Mammogram — left MLO. Patient age 34.
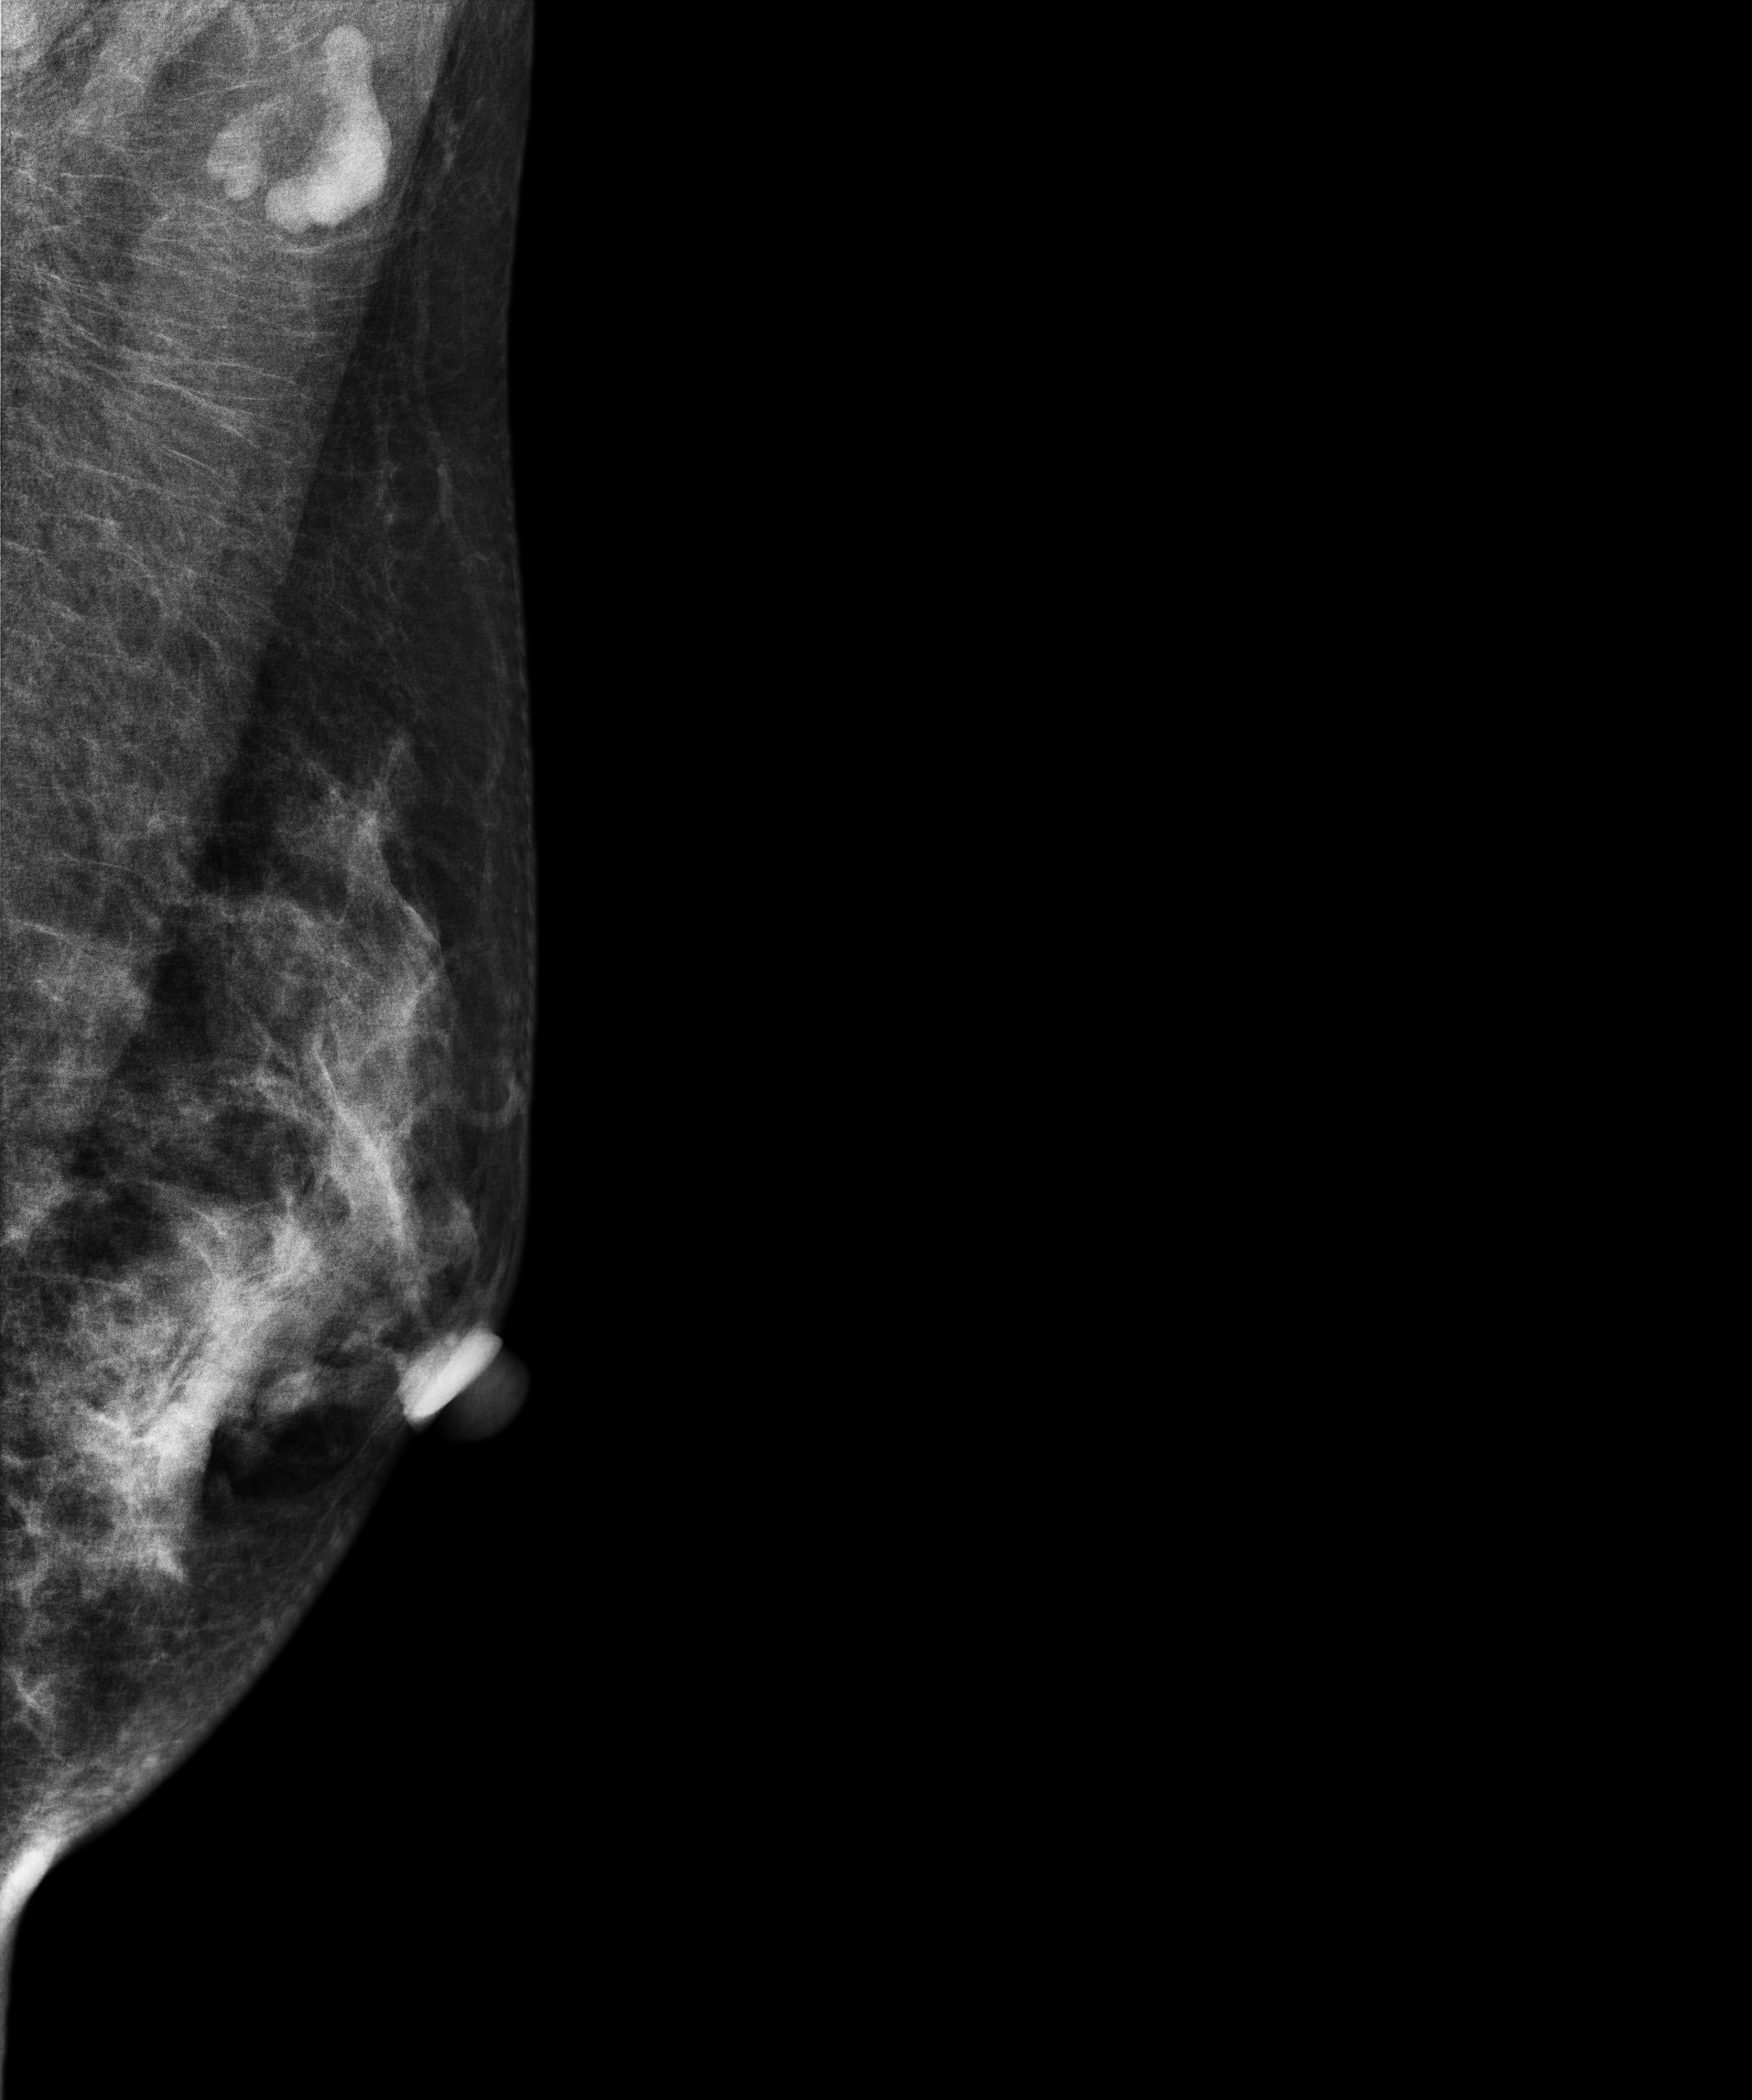
This breast has a mass and calcifications, biopsy-confirmed malignant. Molecular subtype: luminal B.